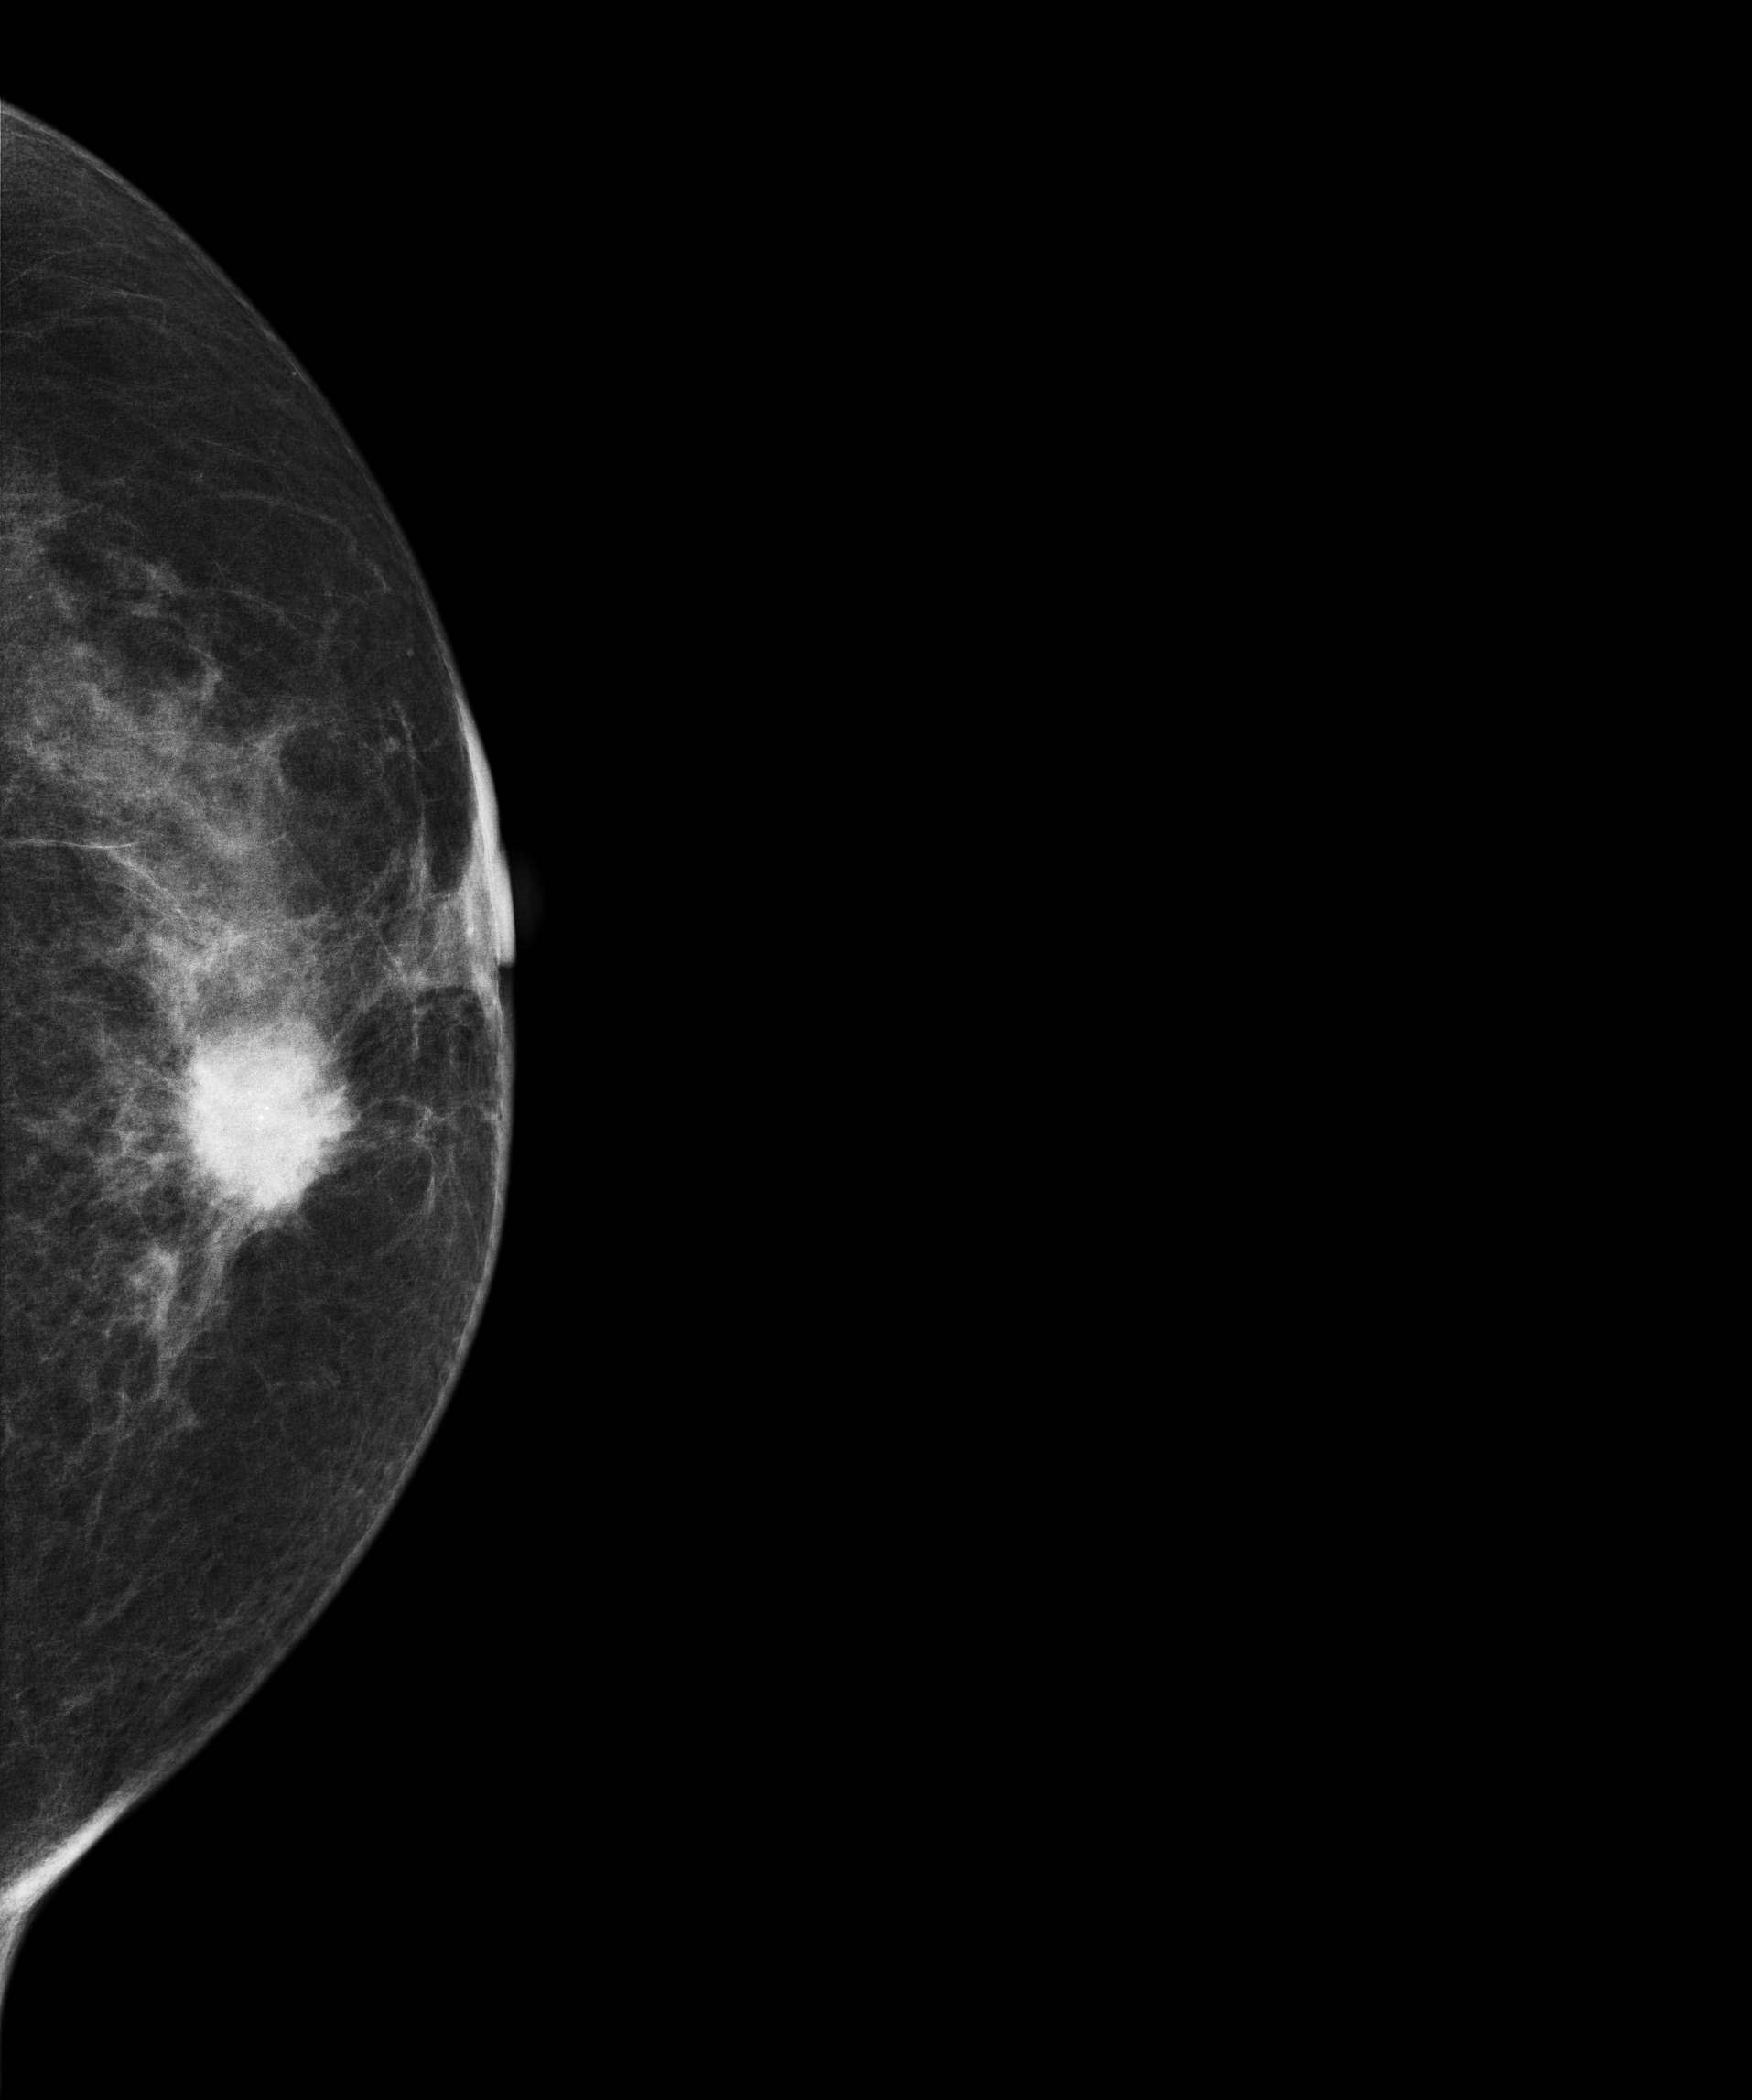
Left-breast mammogram, cranio-caudal. 58-year-old patient.
This breast has a mass and calcifications, histologically confirmed malignant. Molecular subtype: luminal B.